CC mammogram of the left breast. Patient age 50.
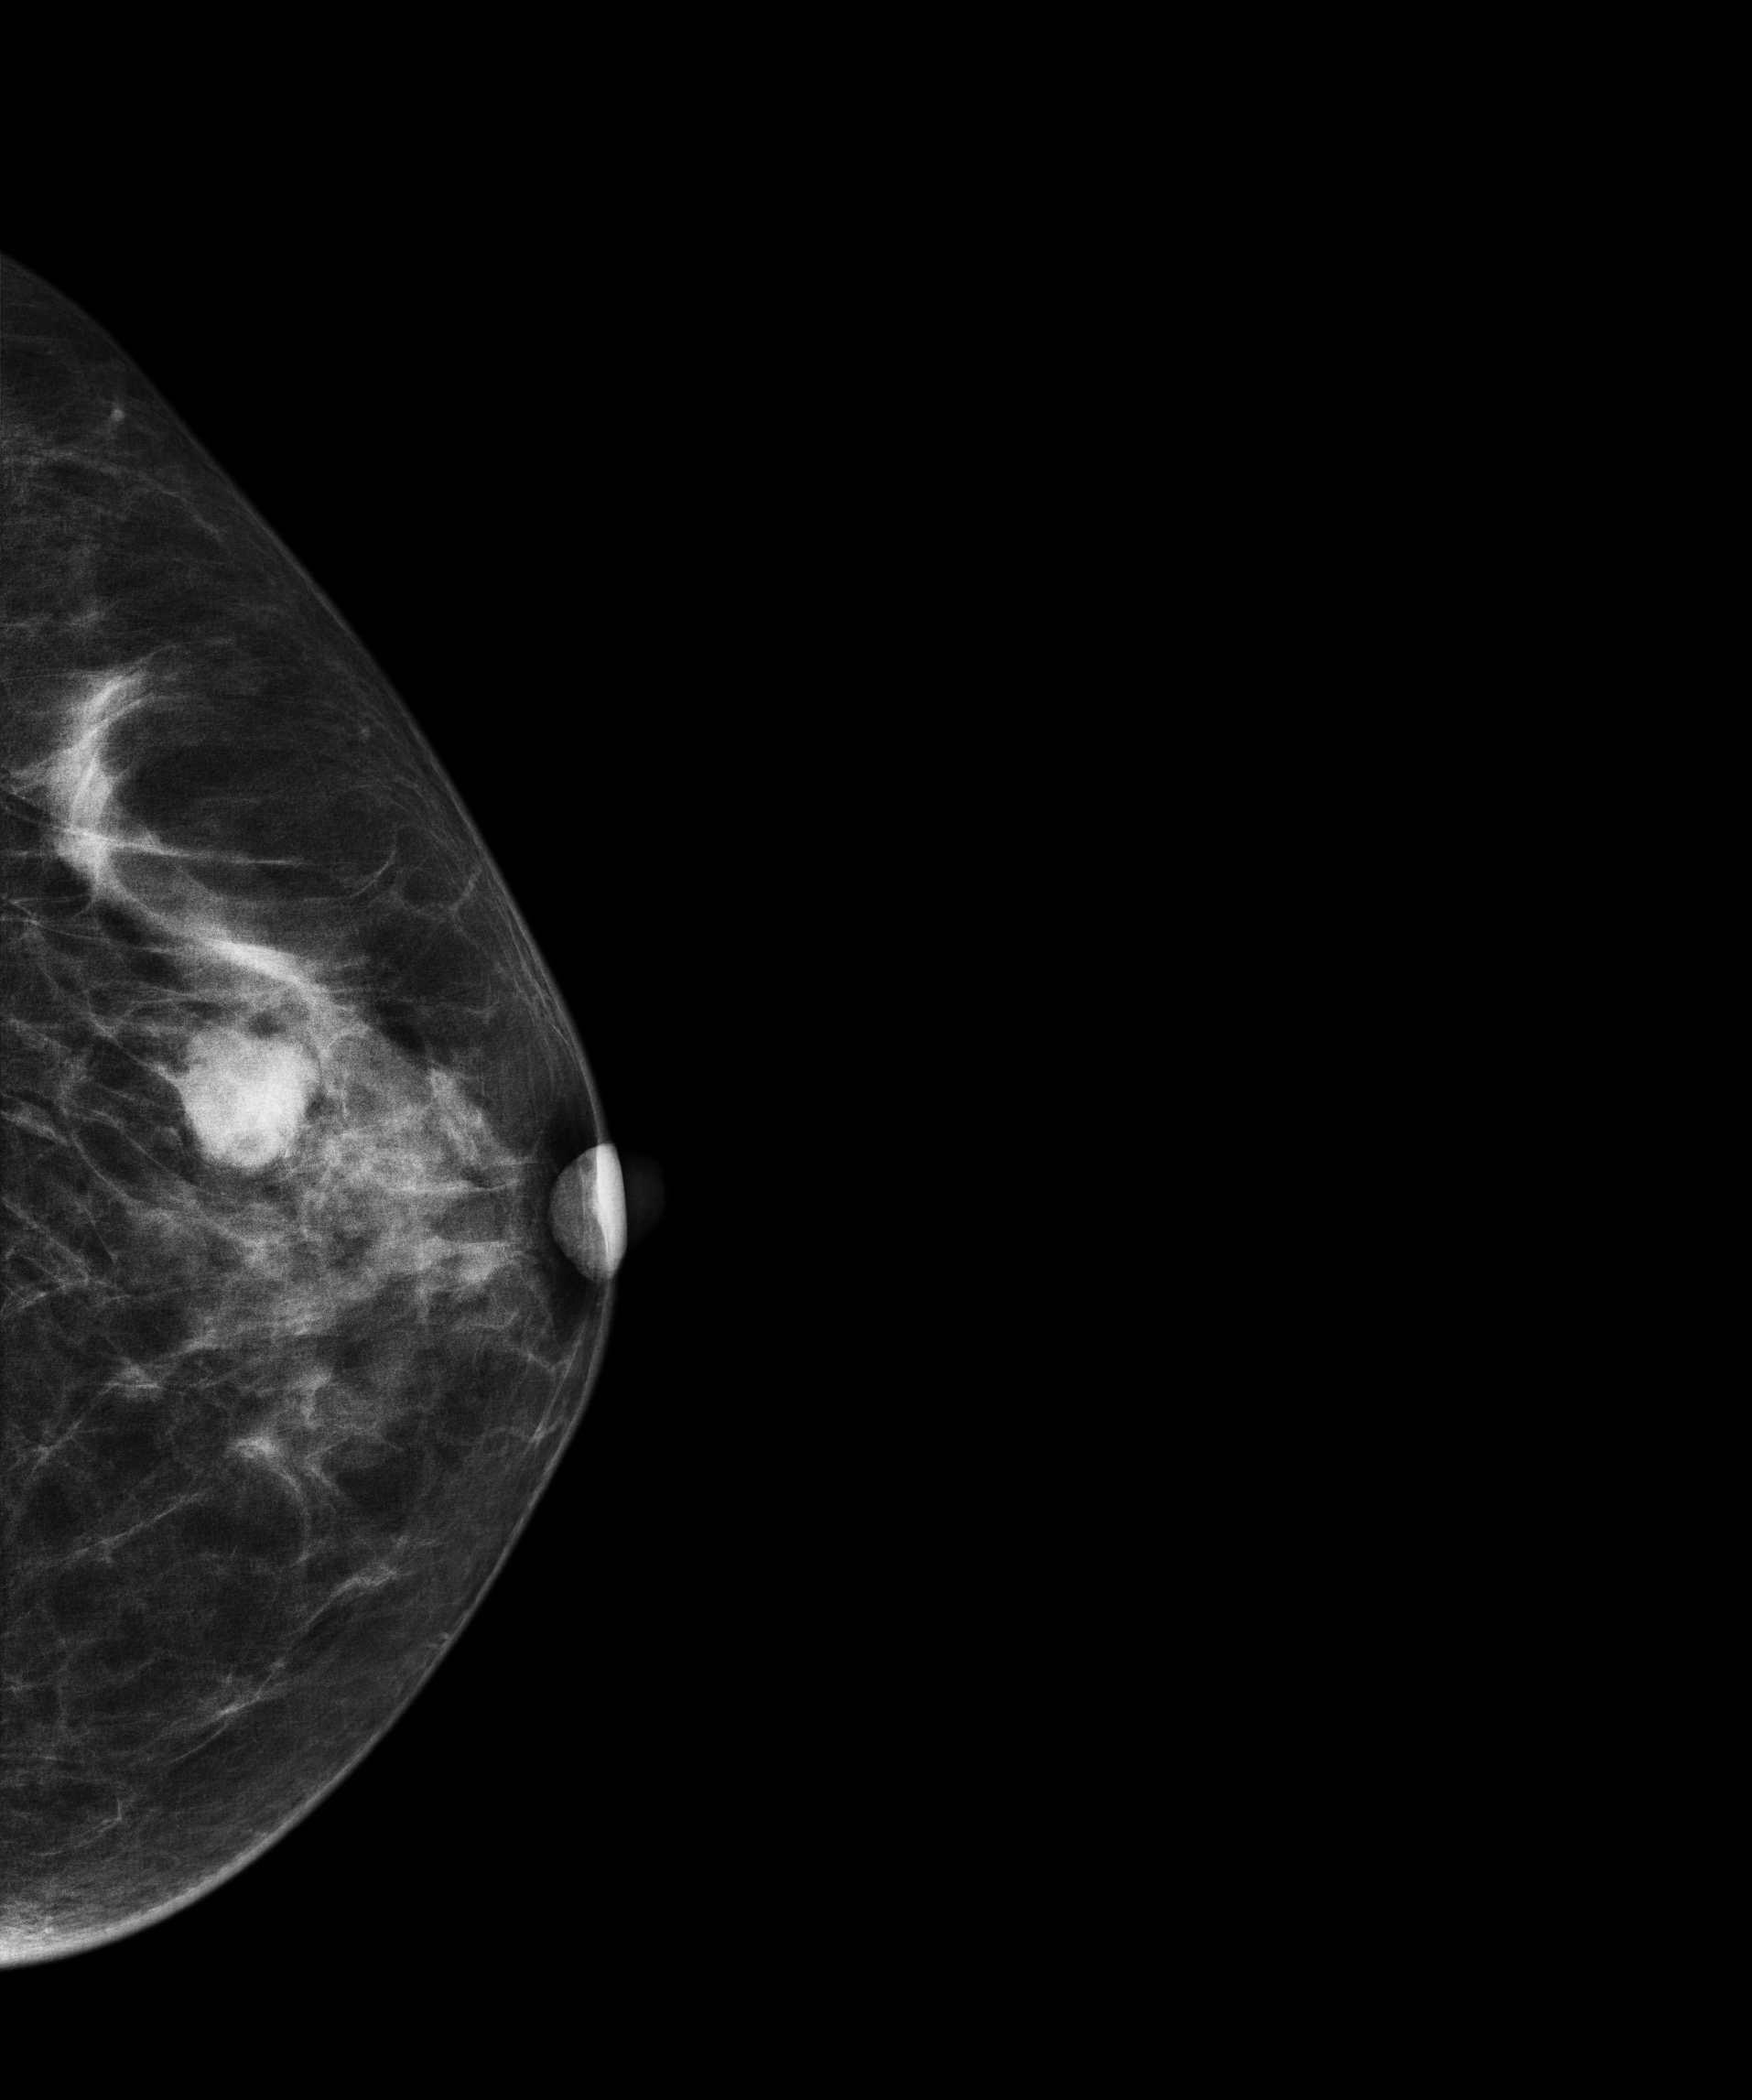
This breast has a mass, biopsy-proven malignant.